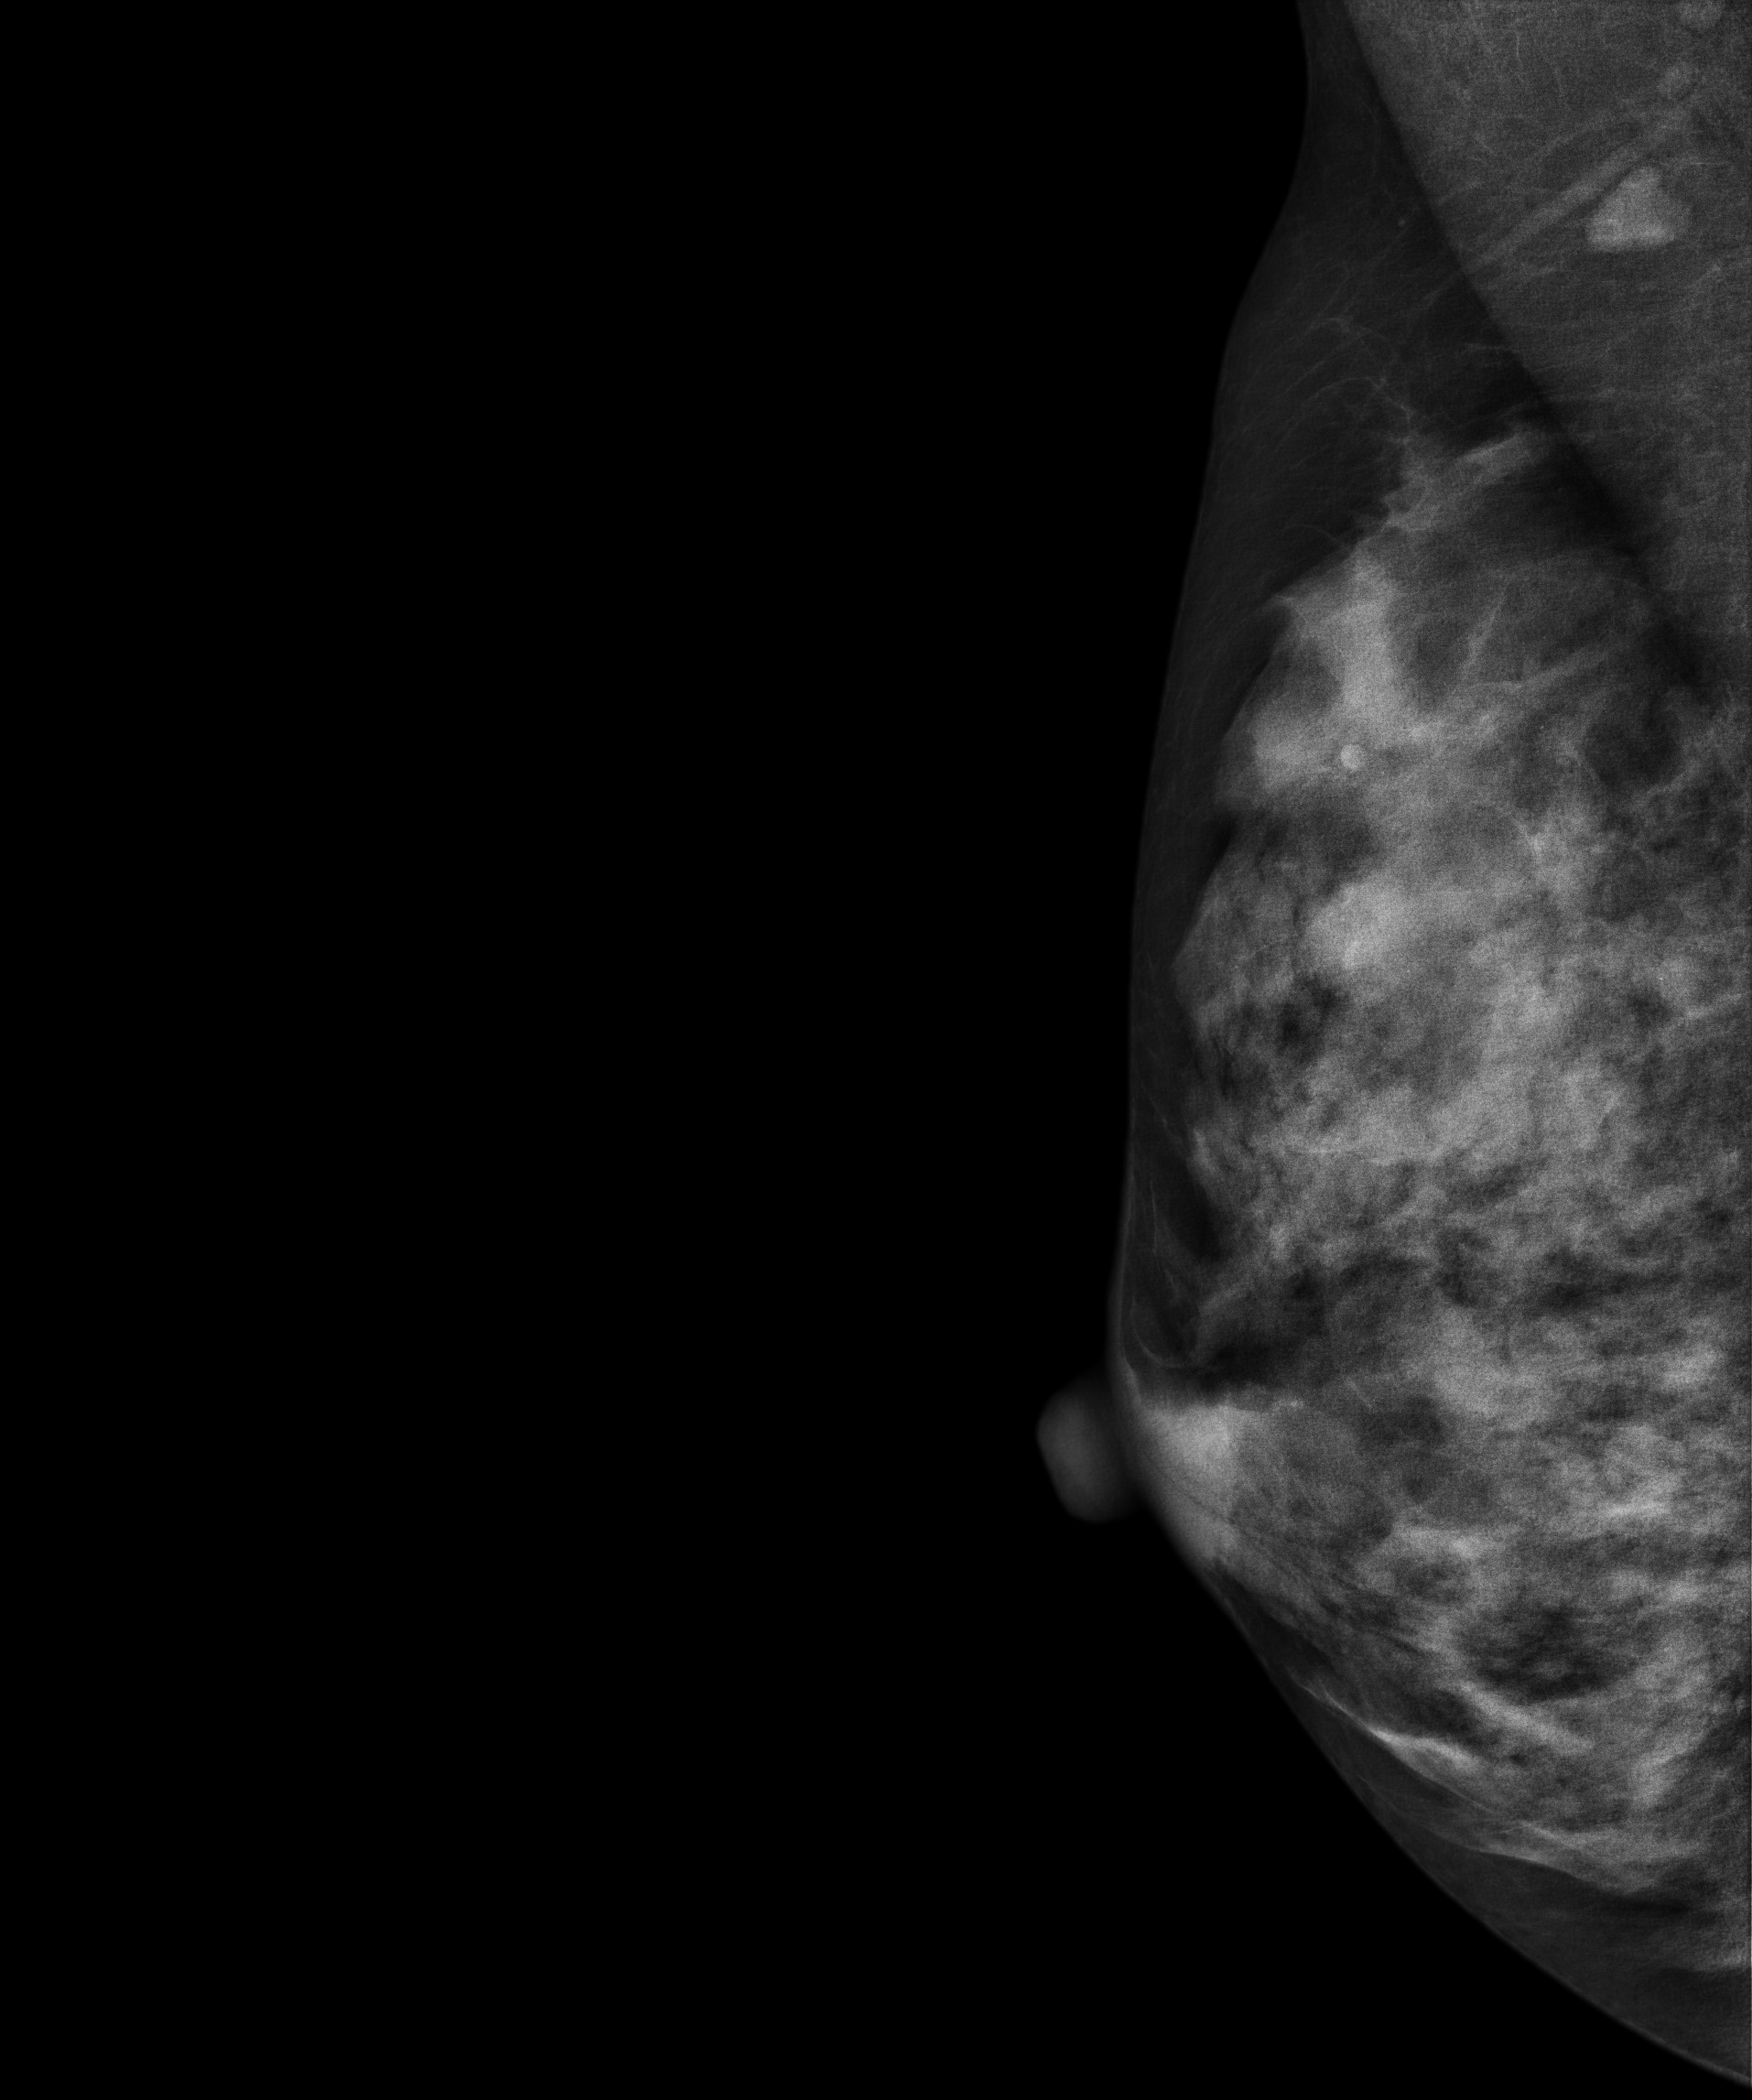
MLO mammogram of the right breast. Patient age 47.
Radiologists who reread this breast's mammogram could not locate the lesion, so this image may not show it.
This breast has a mass, histologically confirmed benign.